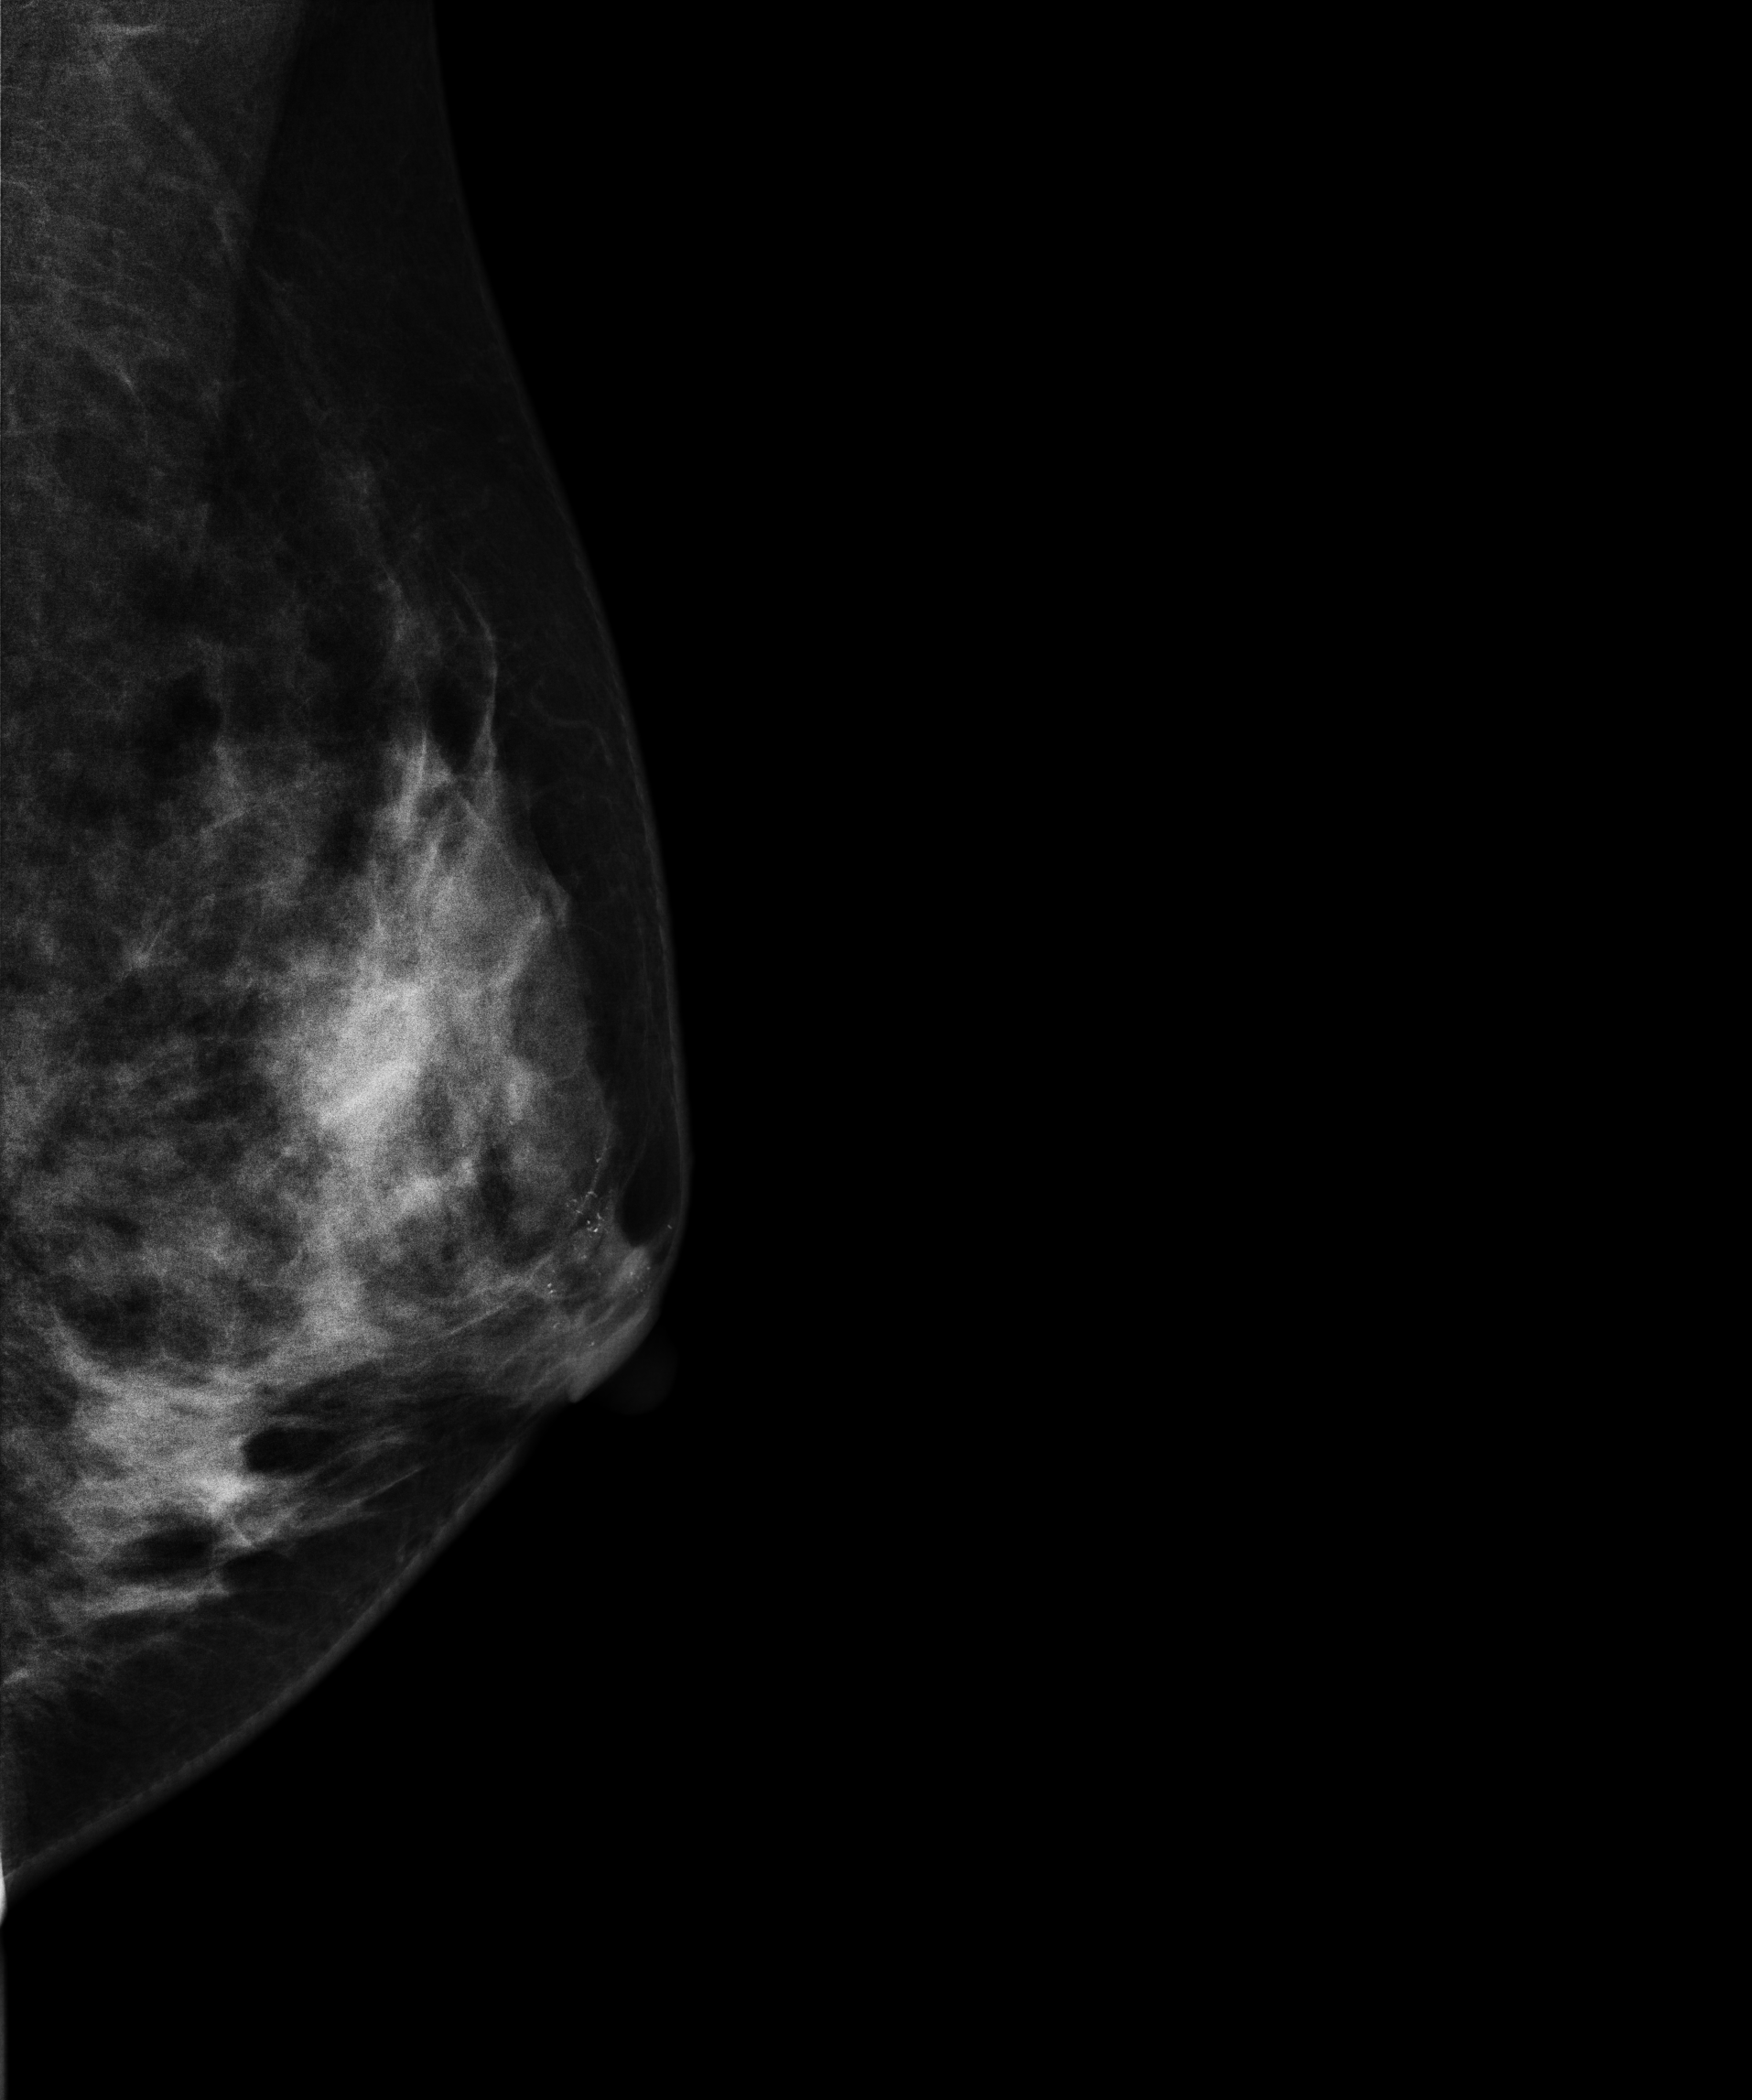
Medio-lateral oblique mammogram of the left breast. 41-year-old patient.
This breast has calcifications, pathology-confirmed malignant.